Digital mammography. Left breast, cranio-caudal projection. Patient age 54.
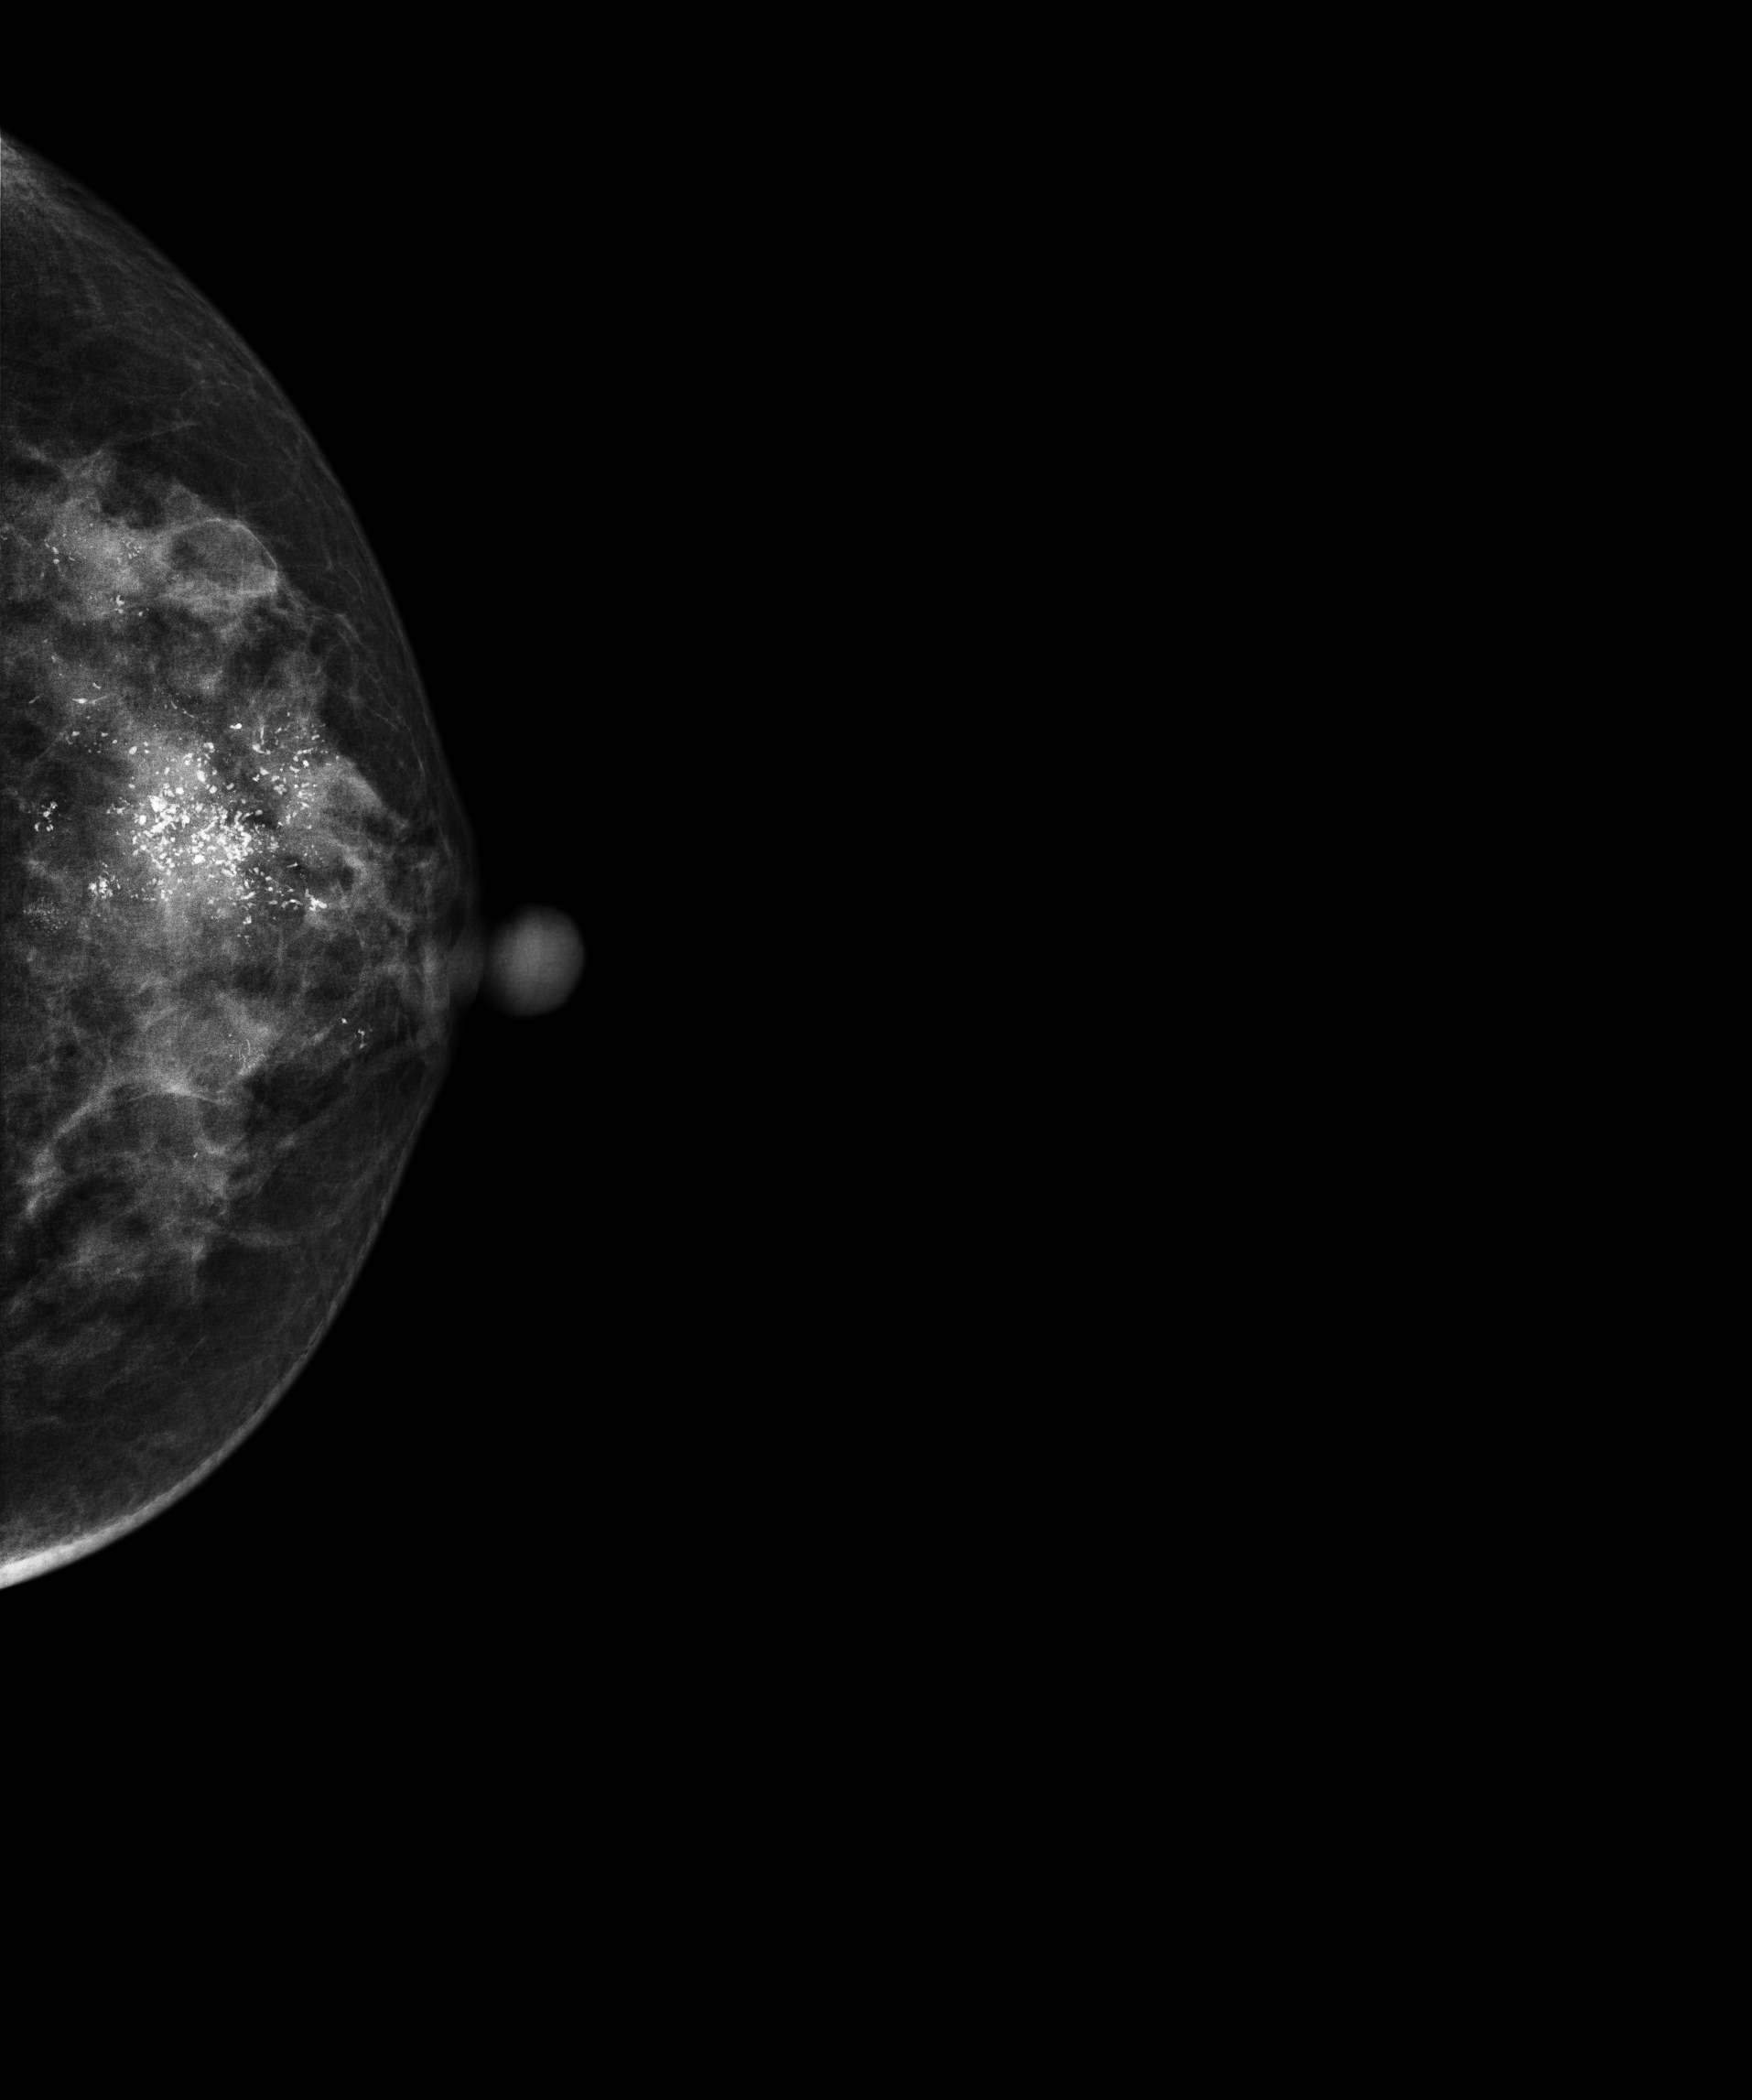
This breast has calcifications, histologically confirmed malignant.